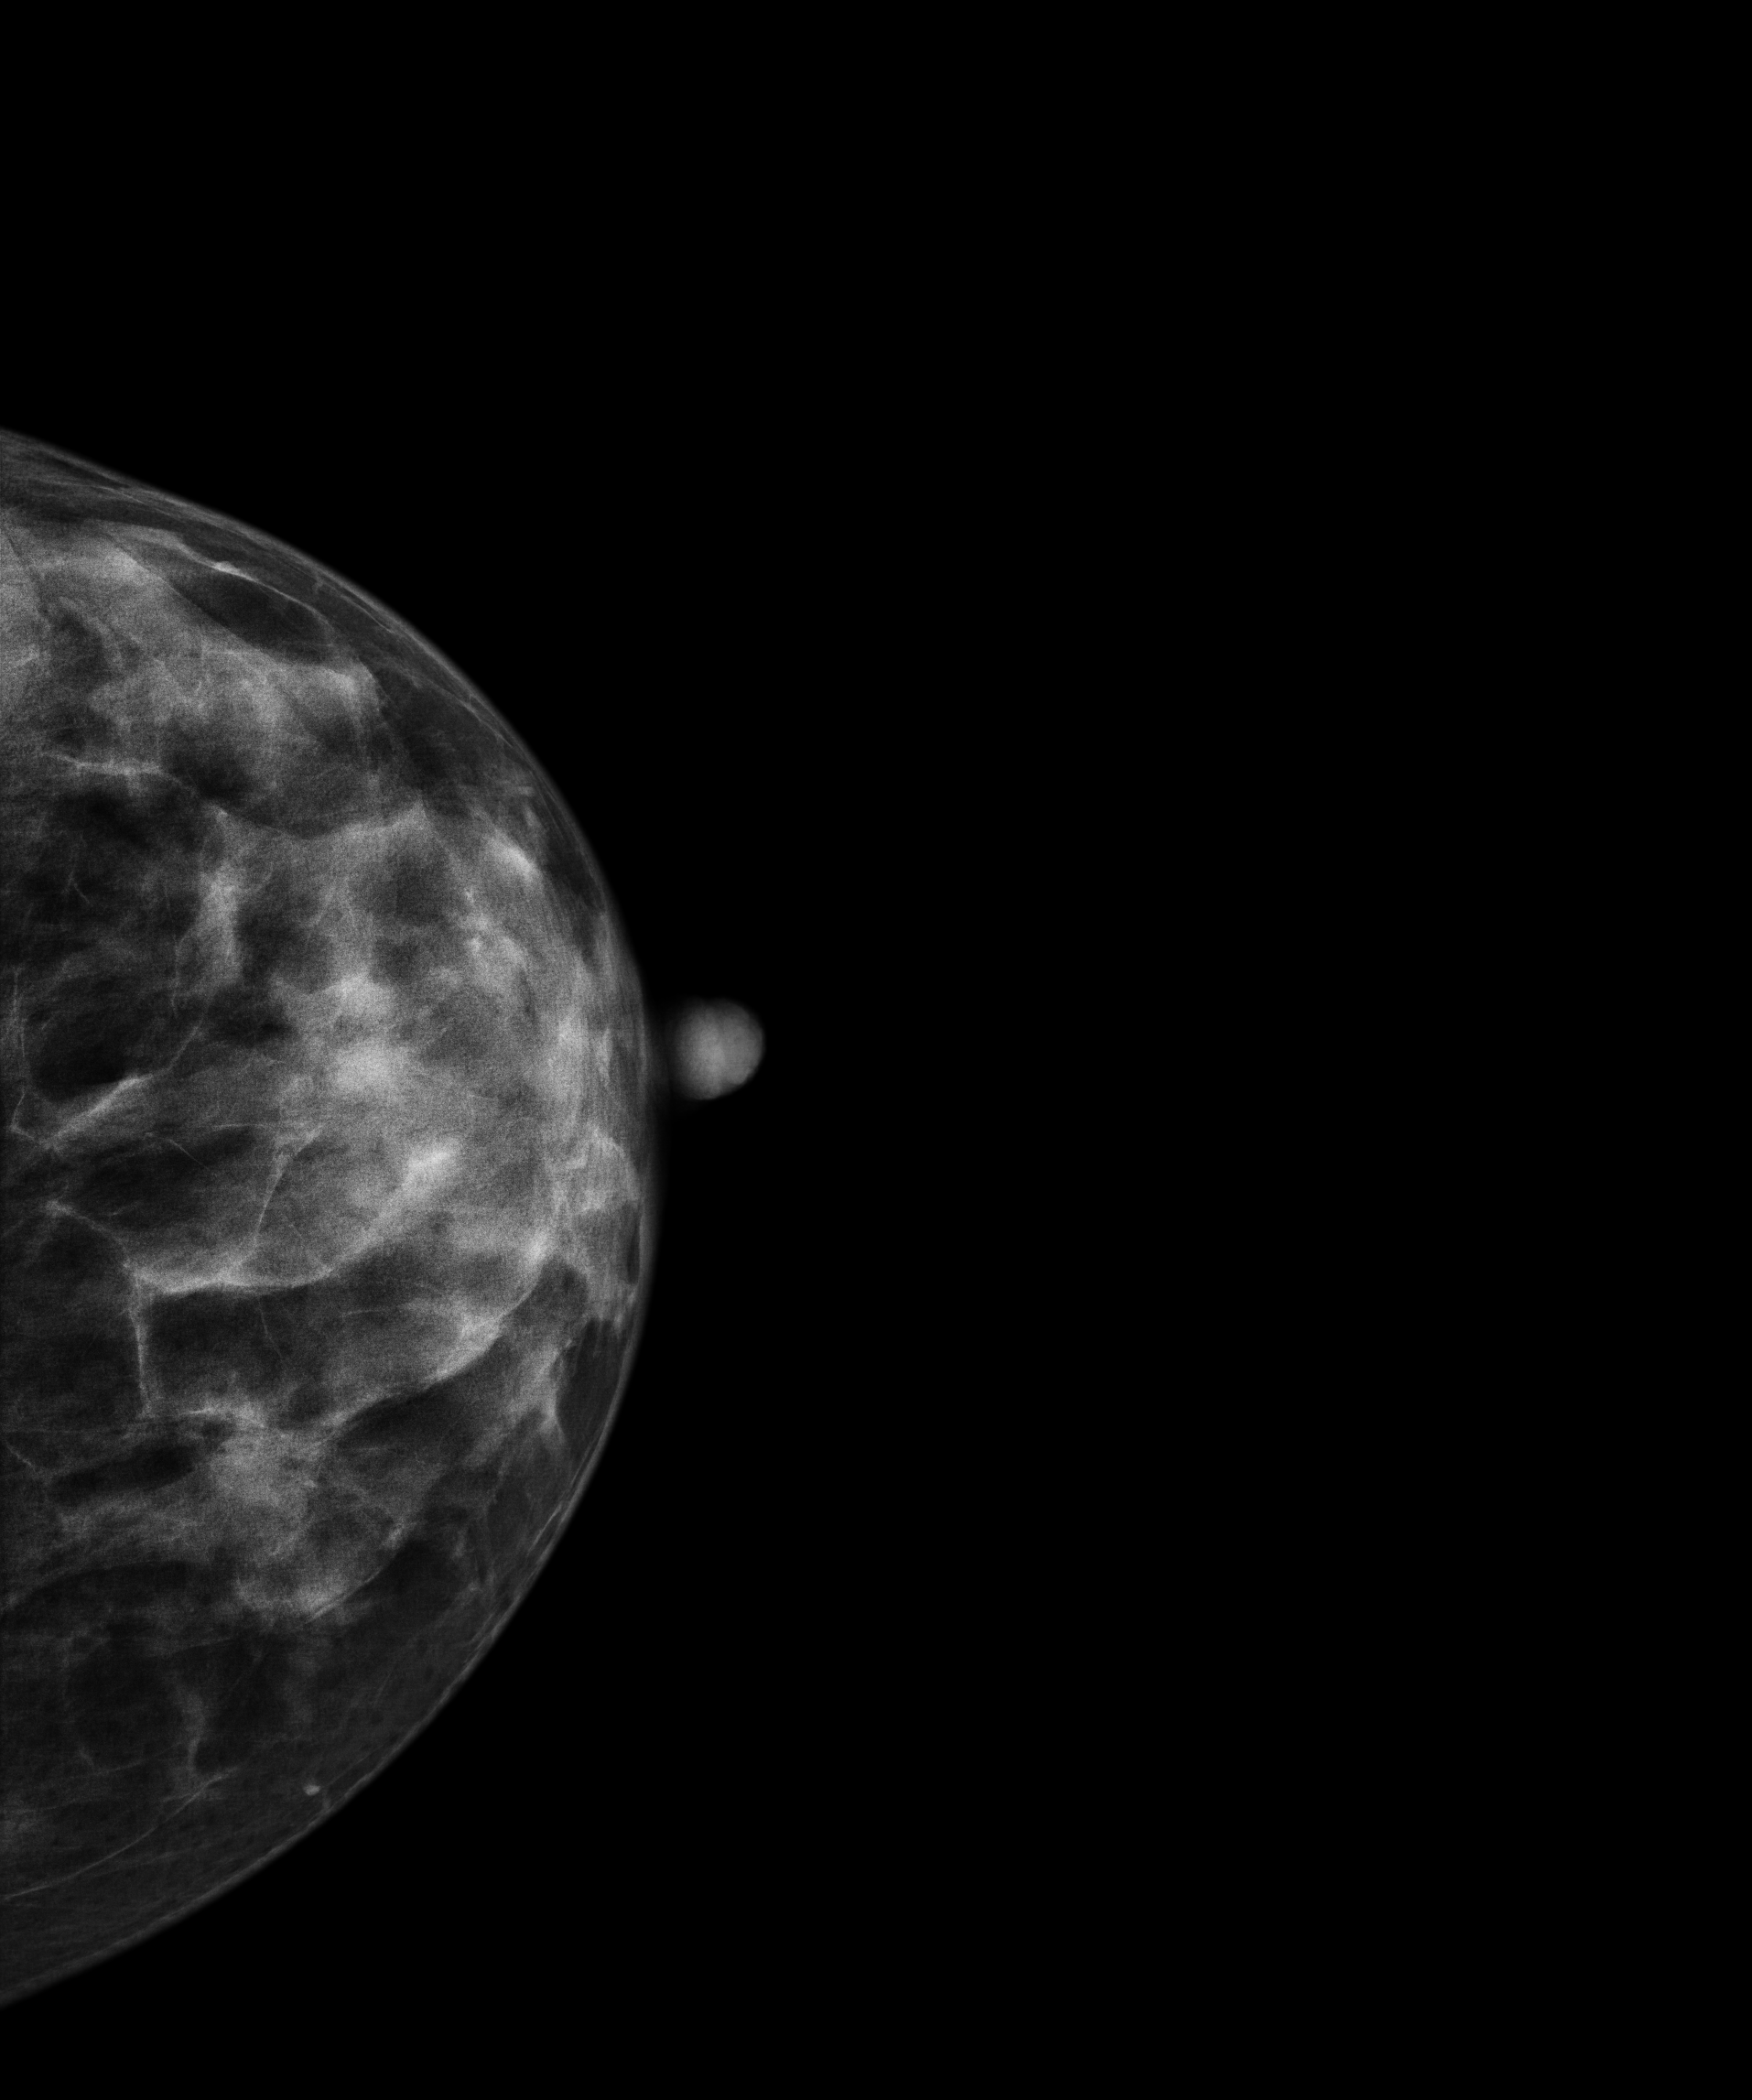
Left-breast mammogram, CC. 41-year-old patient.
This breast has a mass, biopsy-confirmed benign.